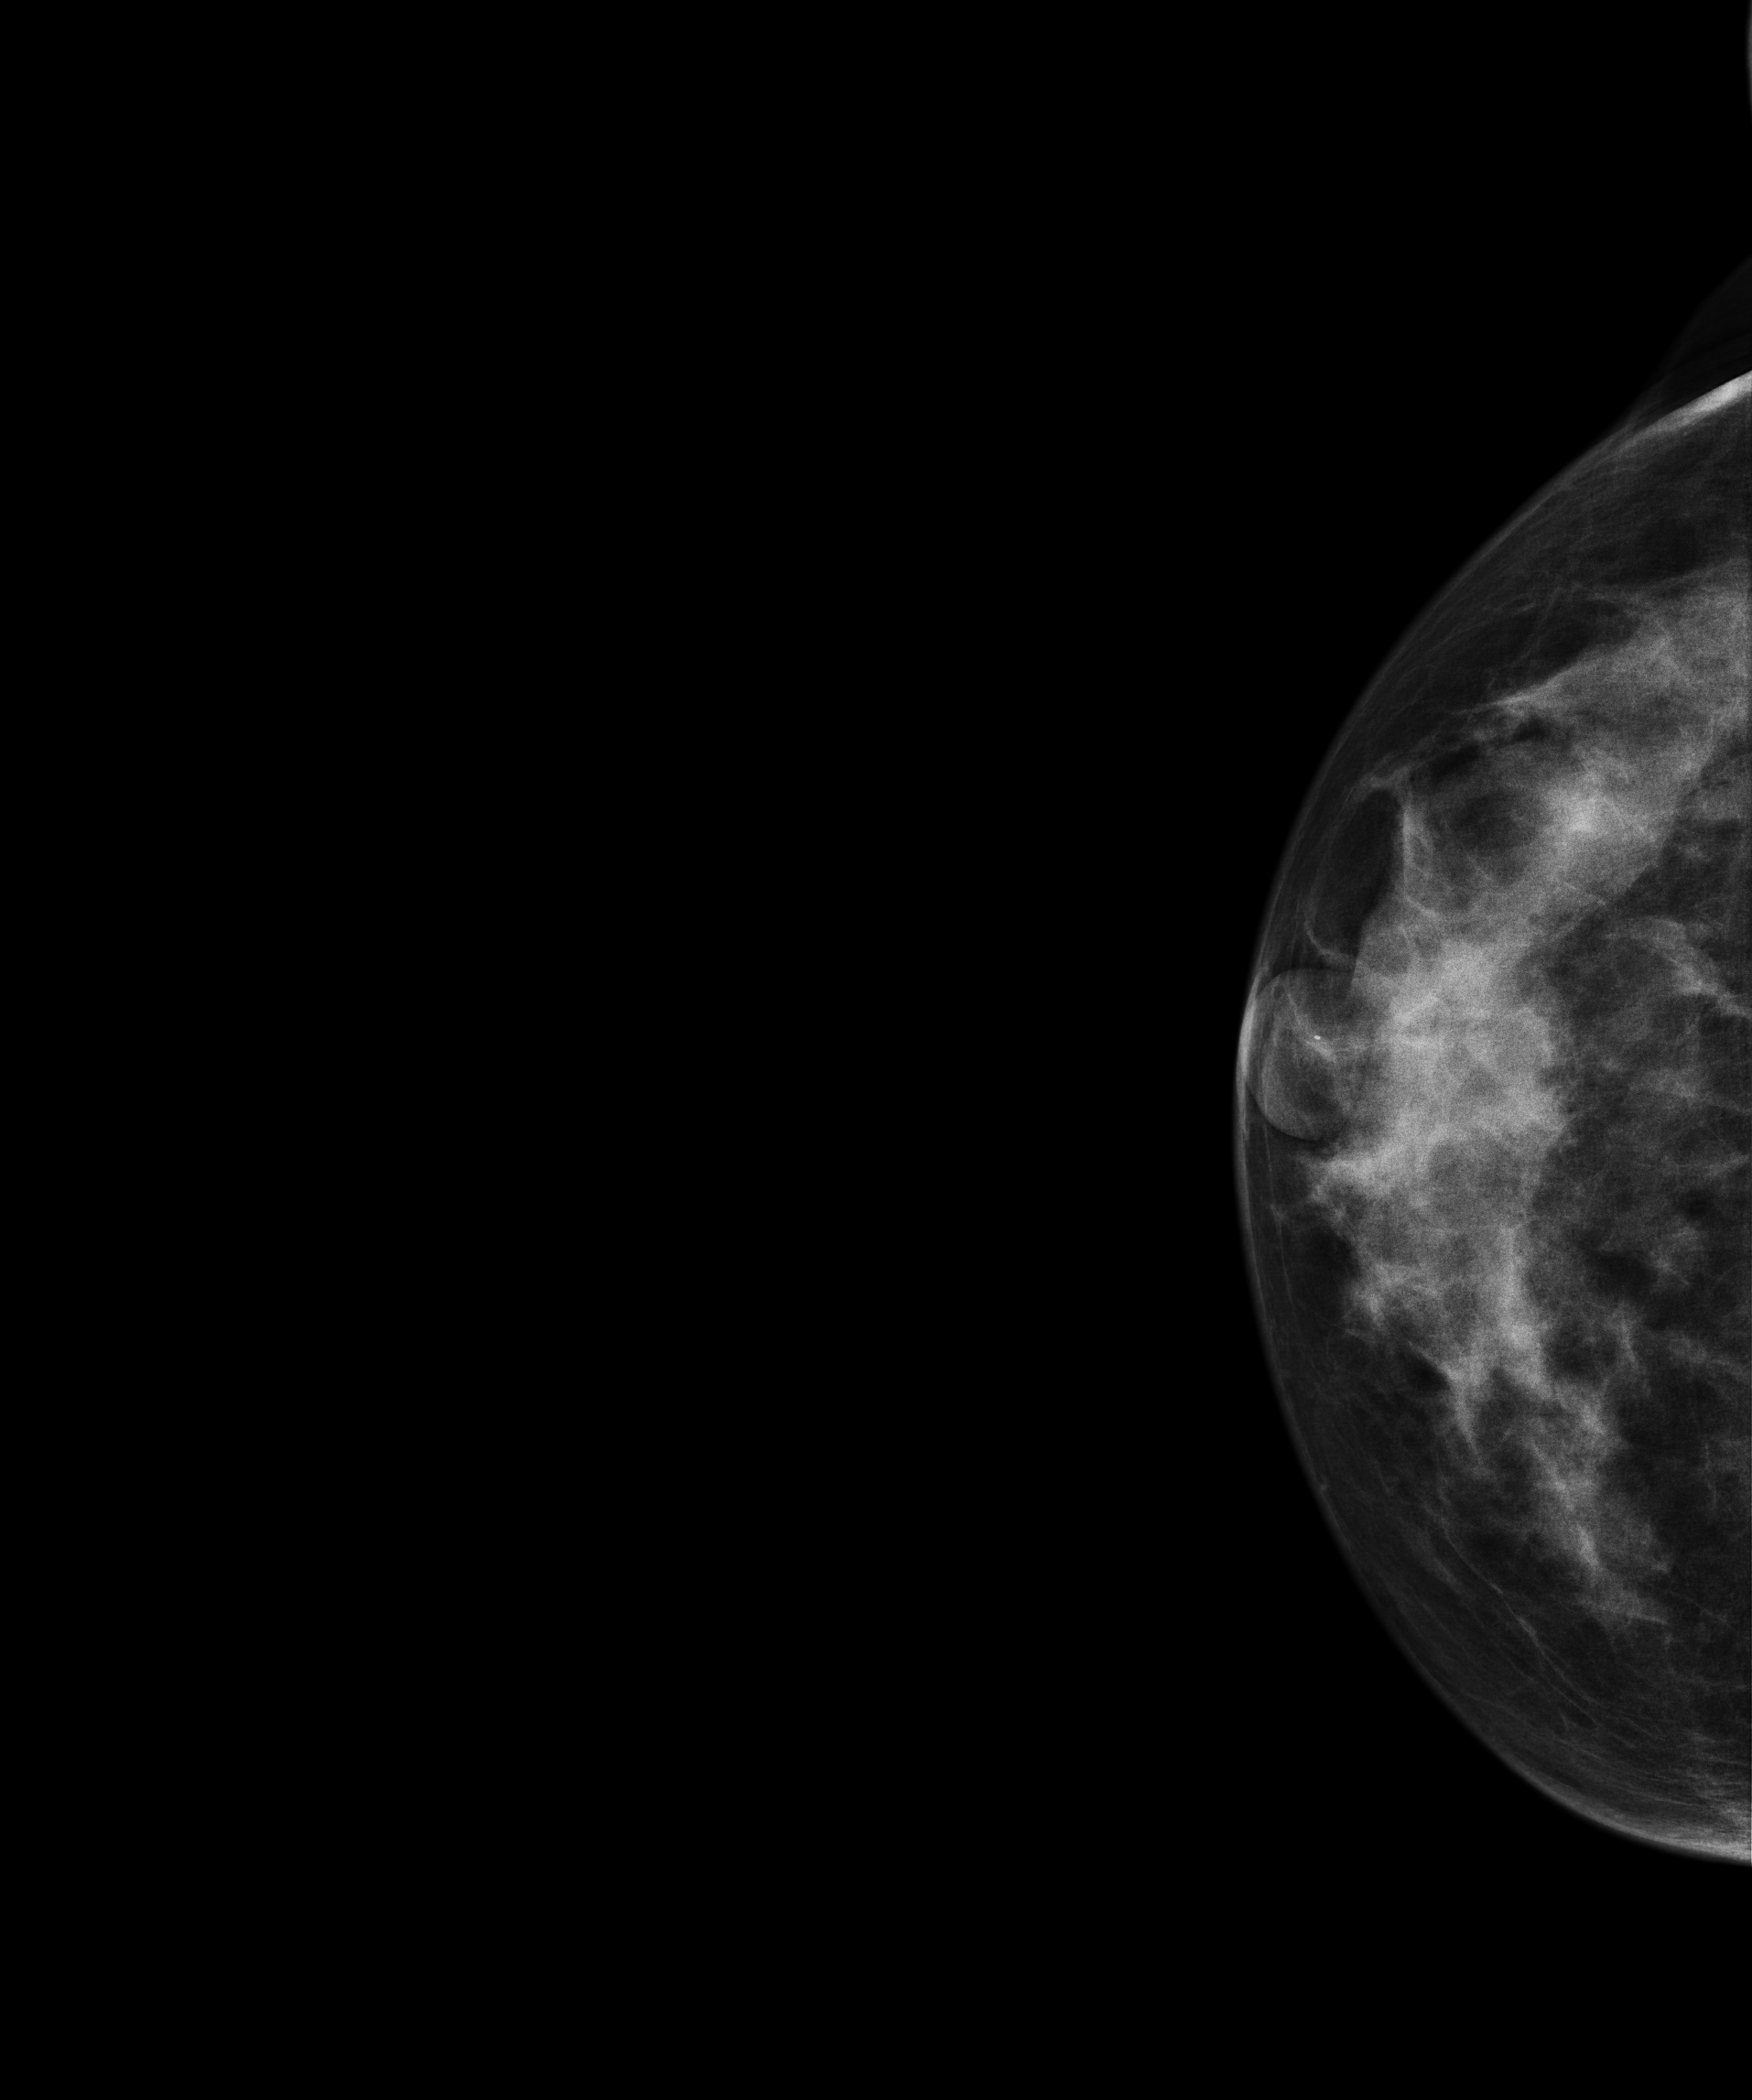
Right-breast mammogram, CC. 47 y/o patient.
This breast has a mass, biopsy-proven malignant.